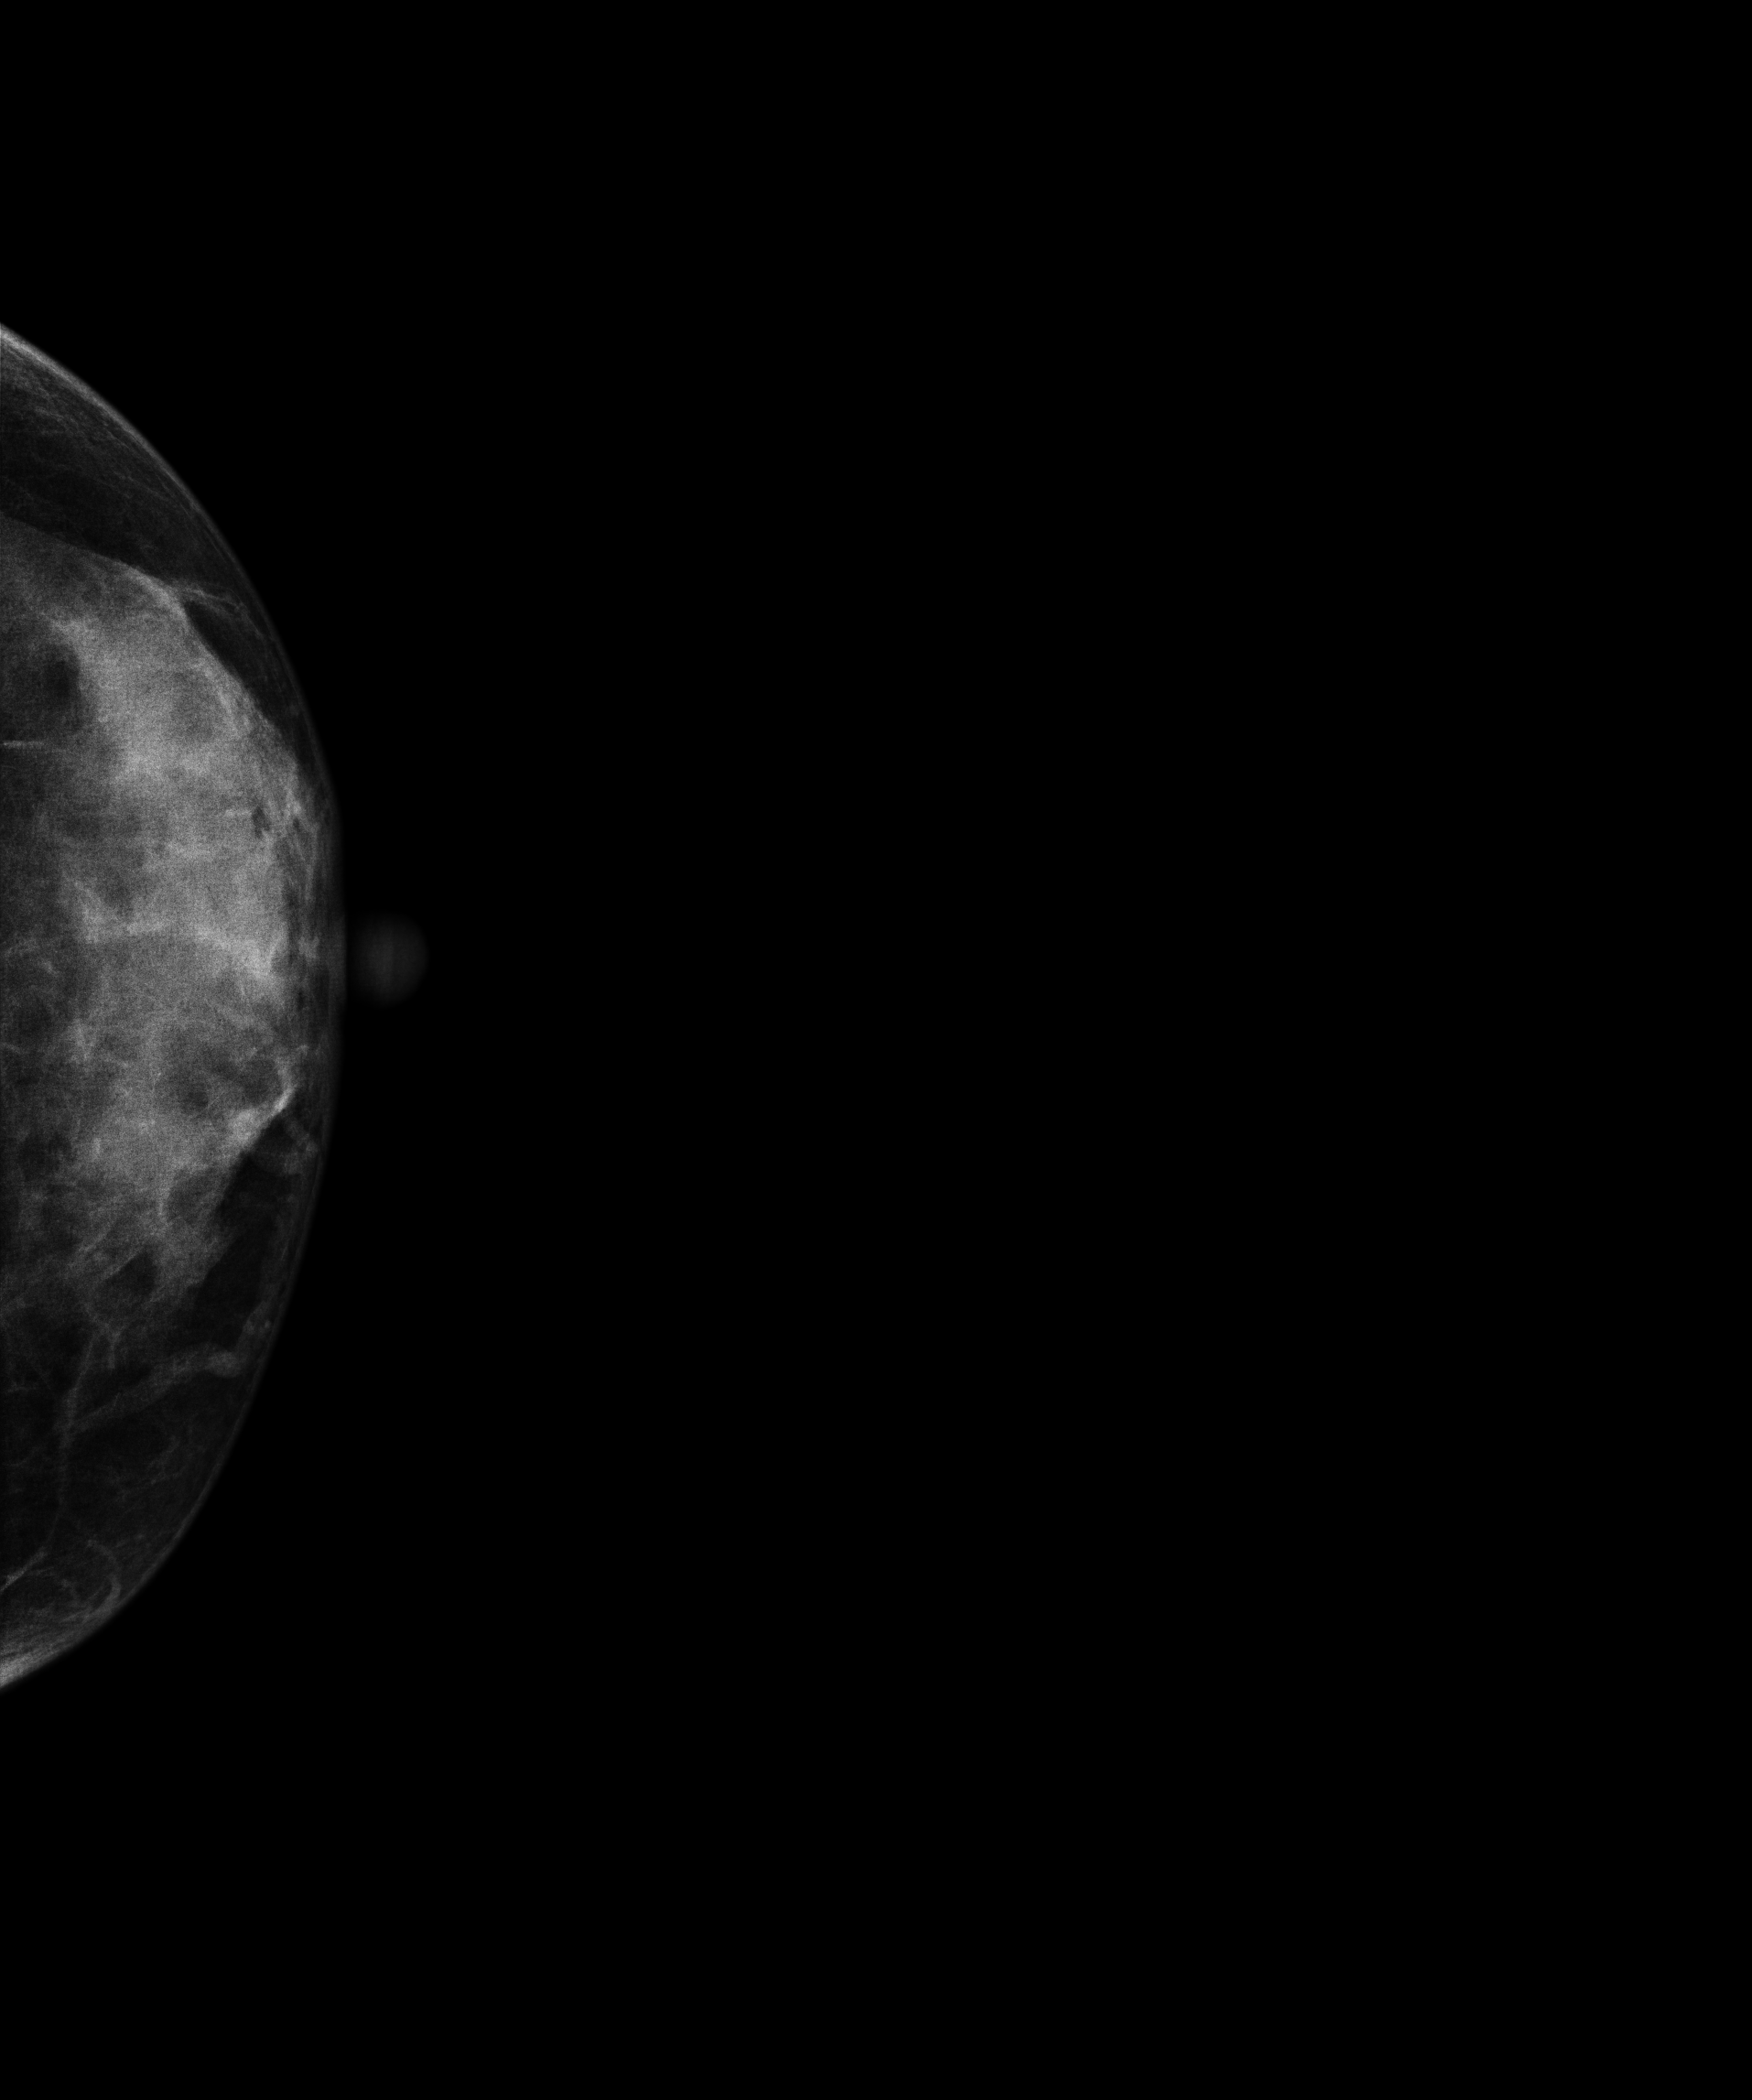
Left-breast mammogram, CC. 40 y/o patient.
Contralateral breast — no documented abnormality on this side.